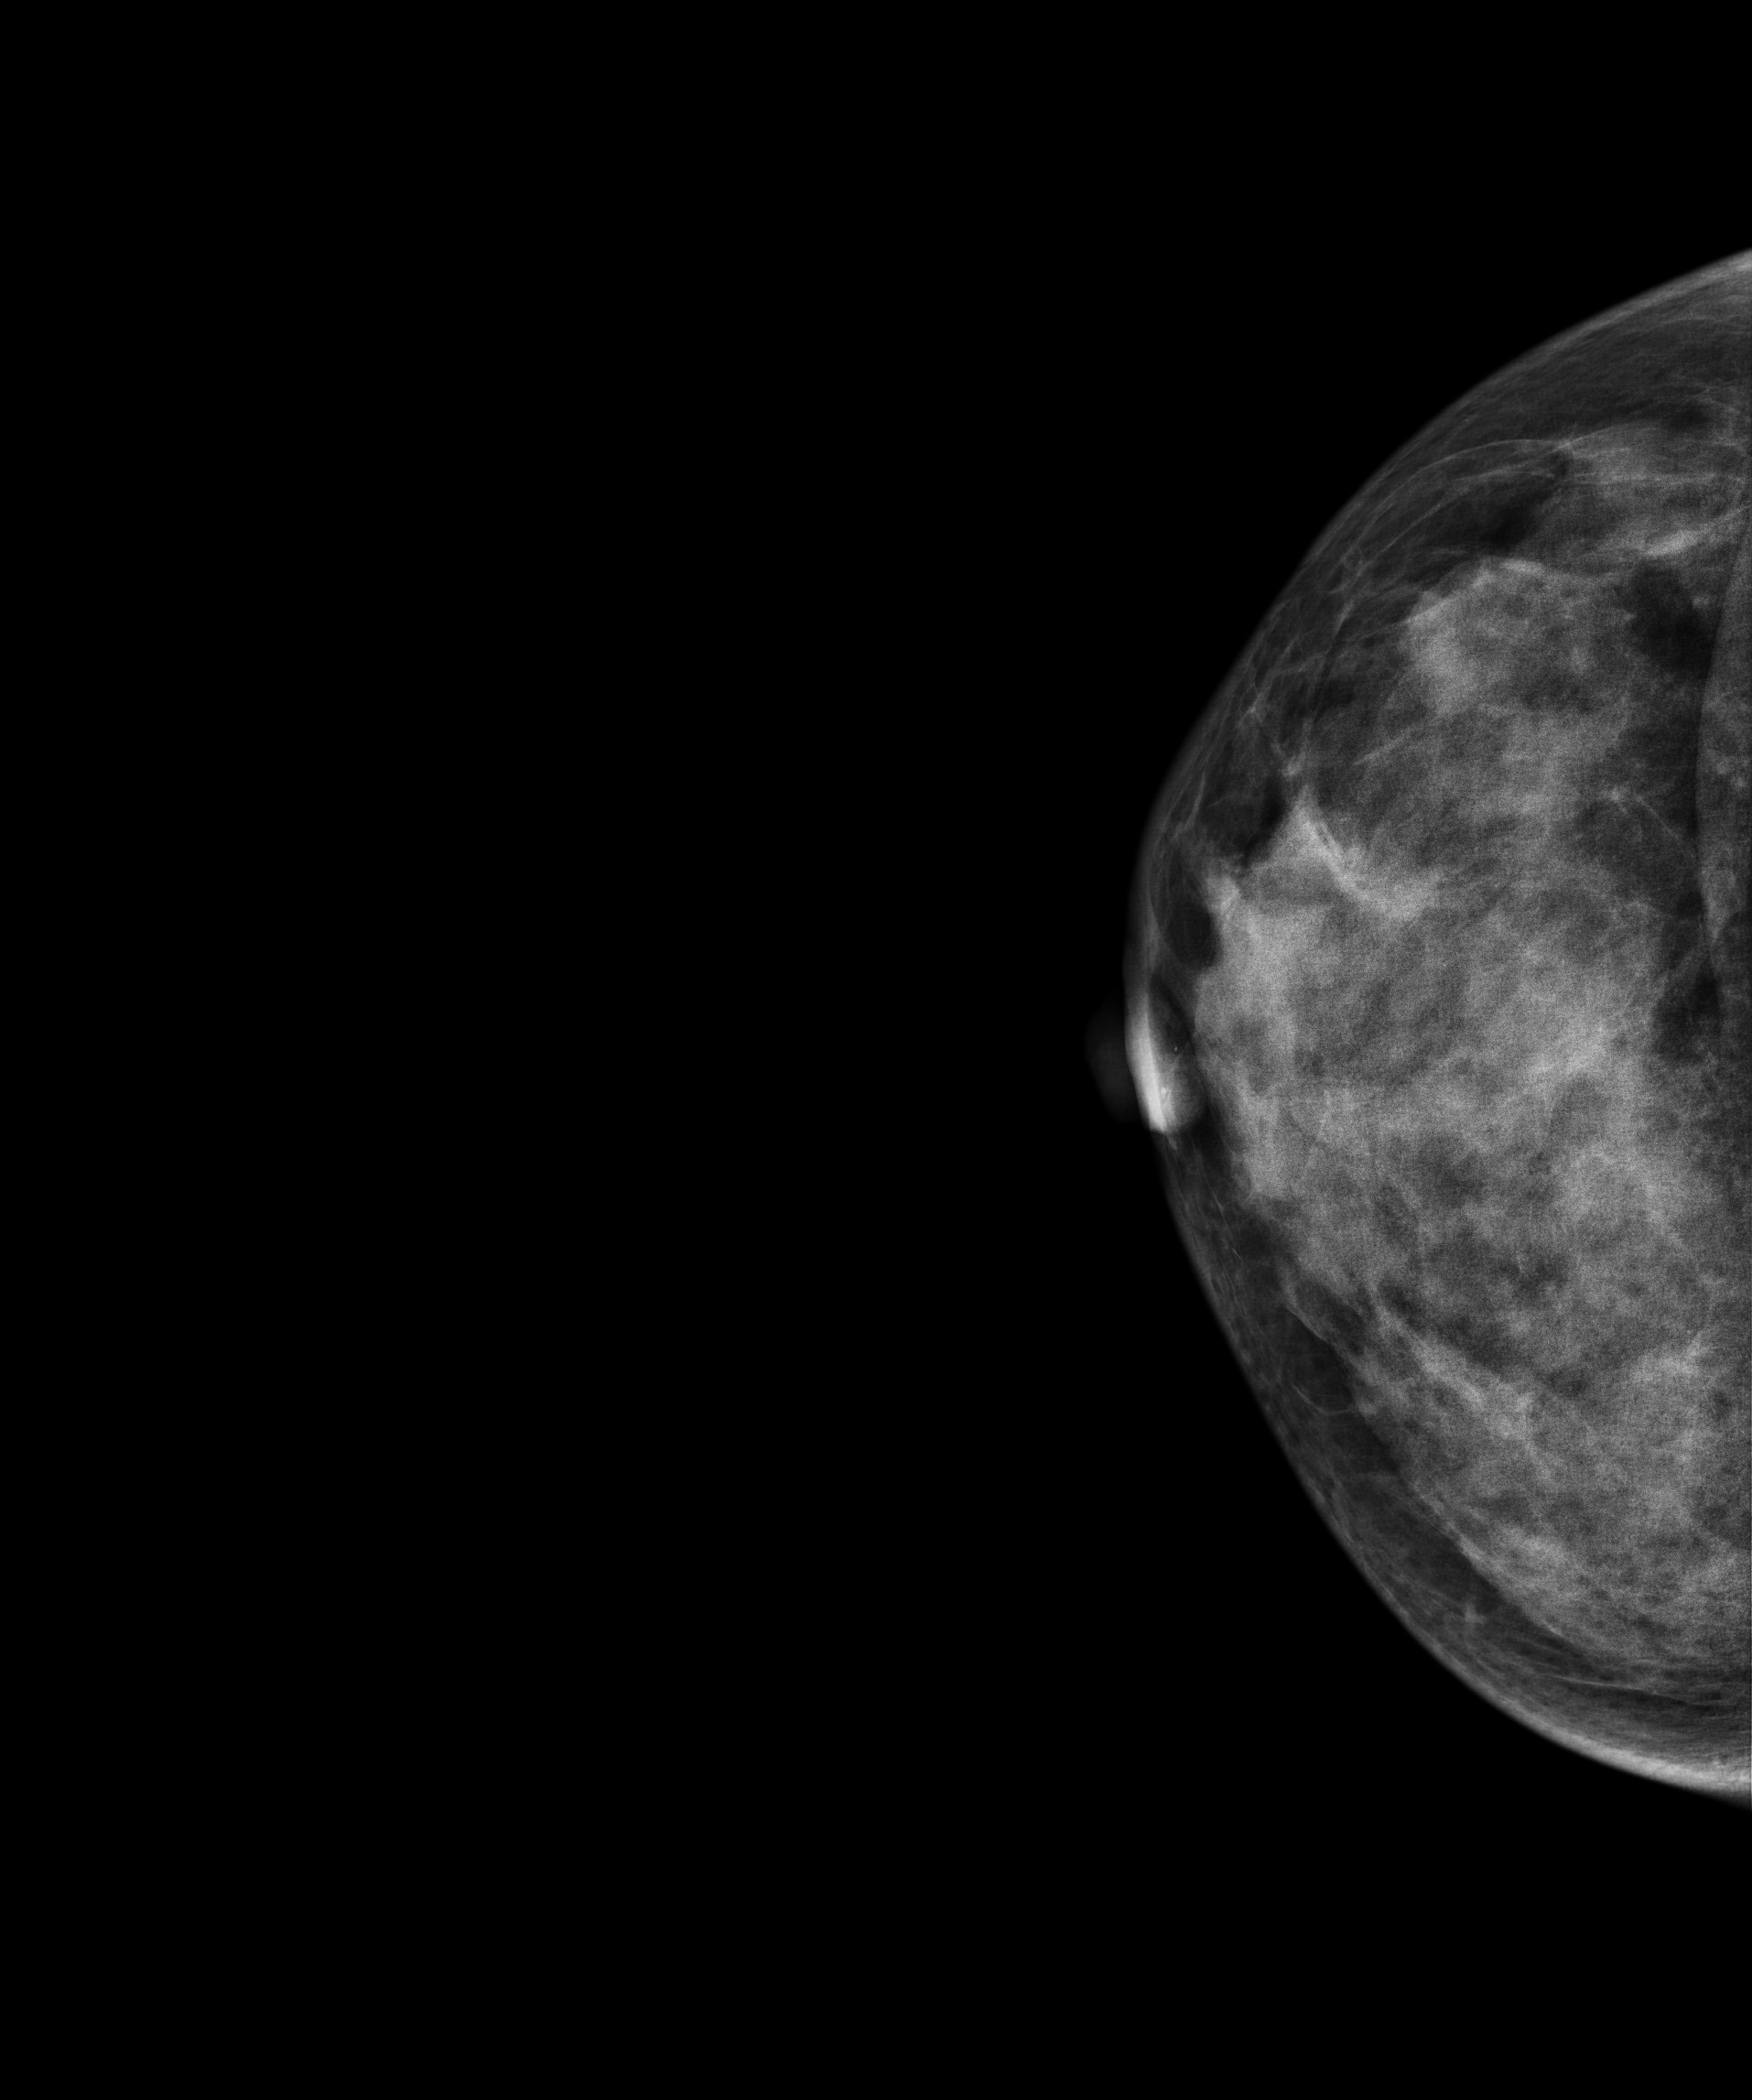
Mammogram — right CC. 42 y/o patient.
This breast has a mass, histologically confirmed malignant. Molecular subtype: luminal B.